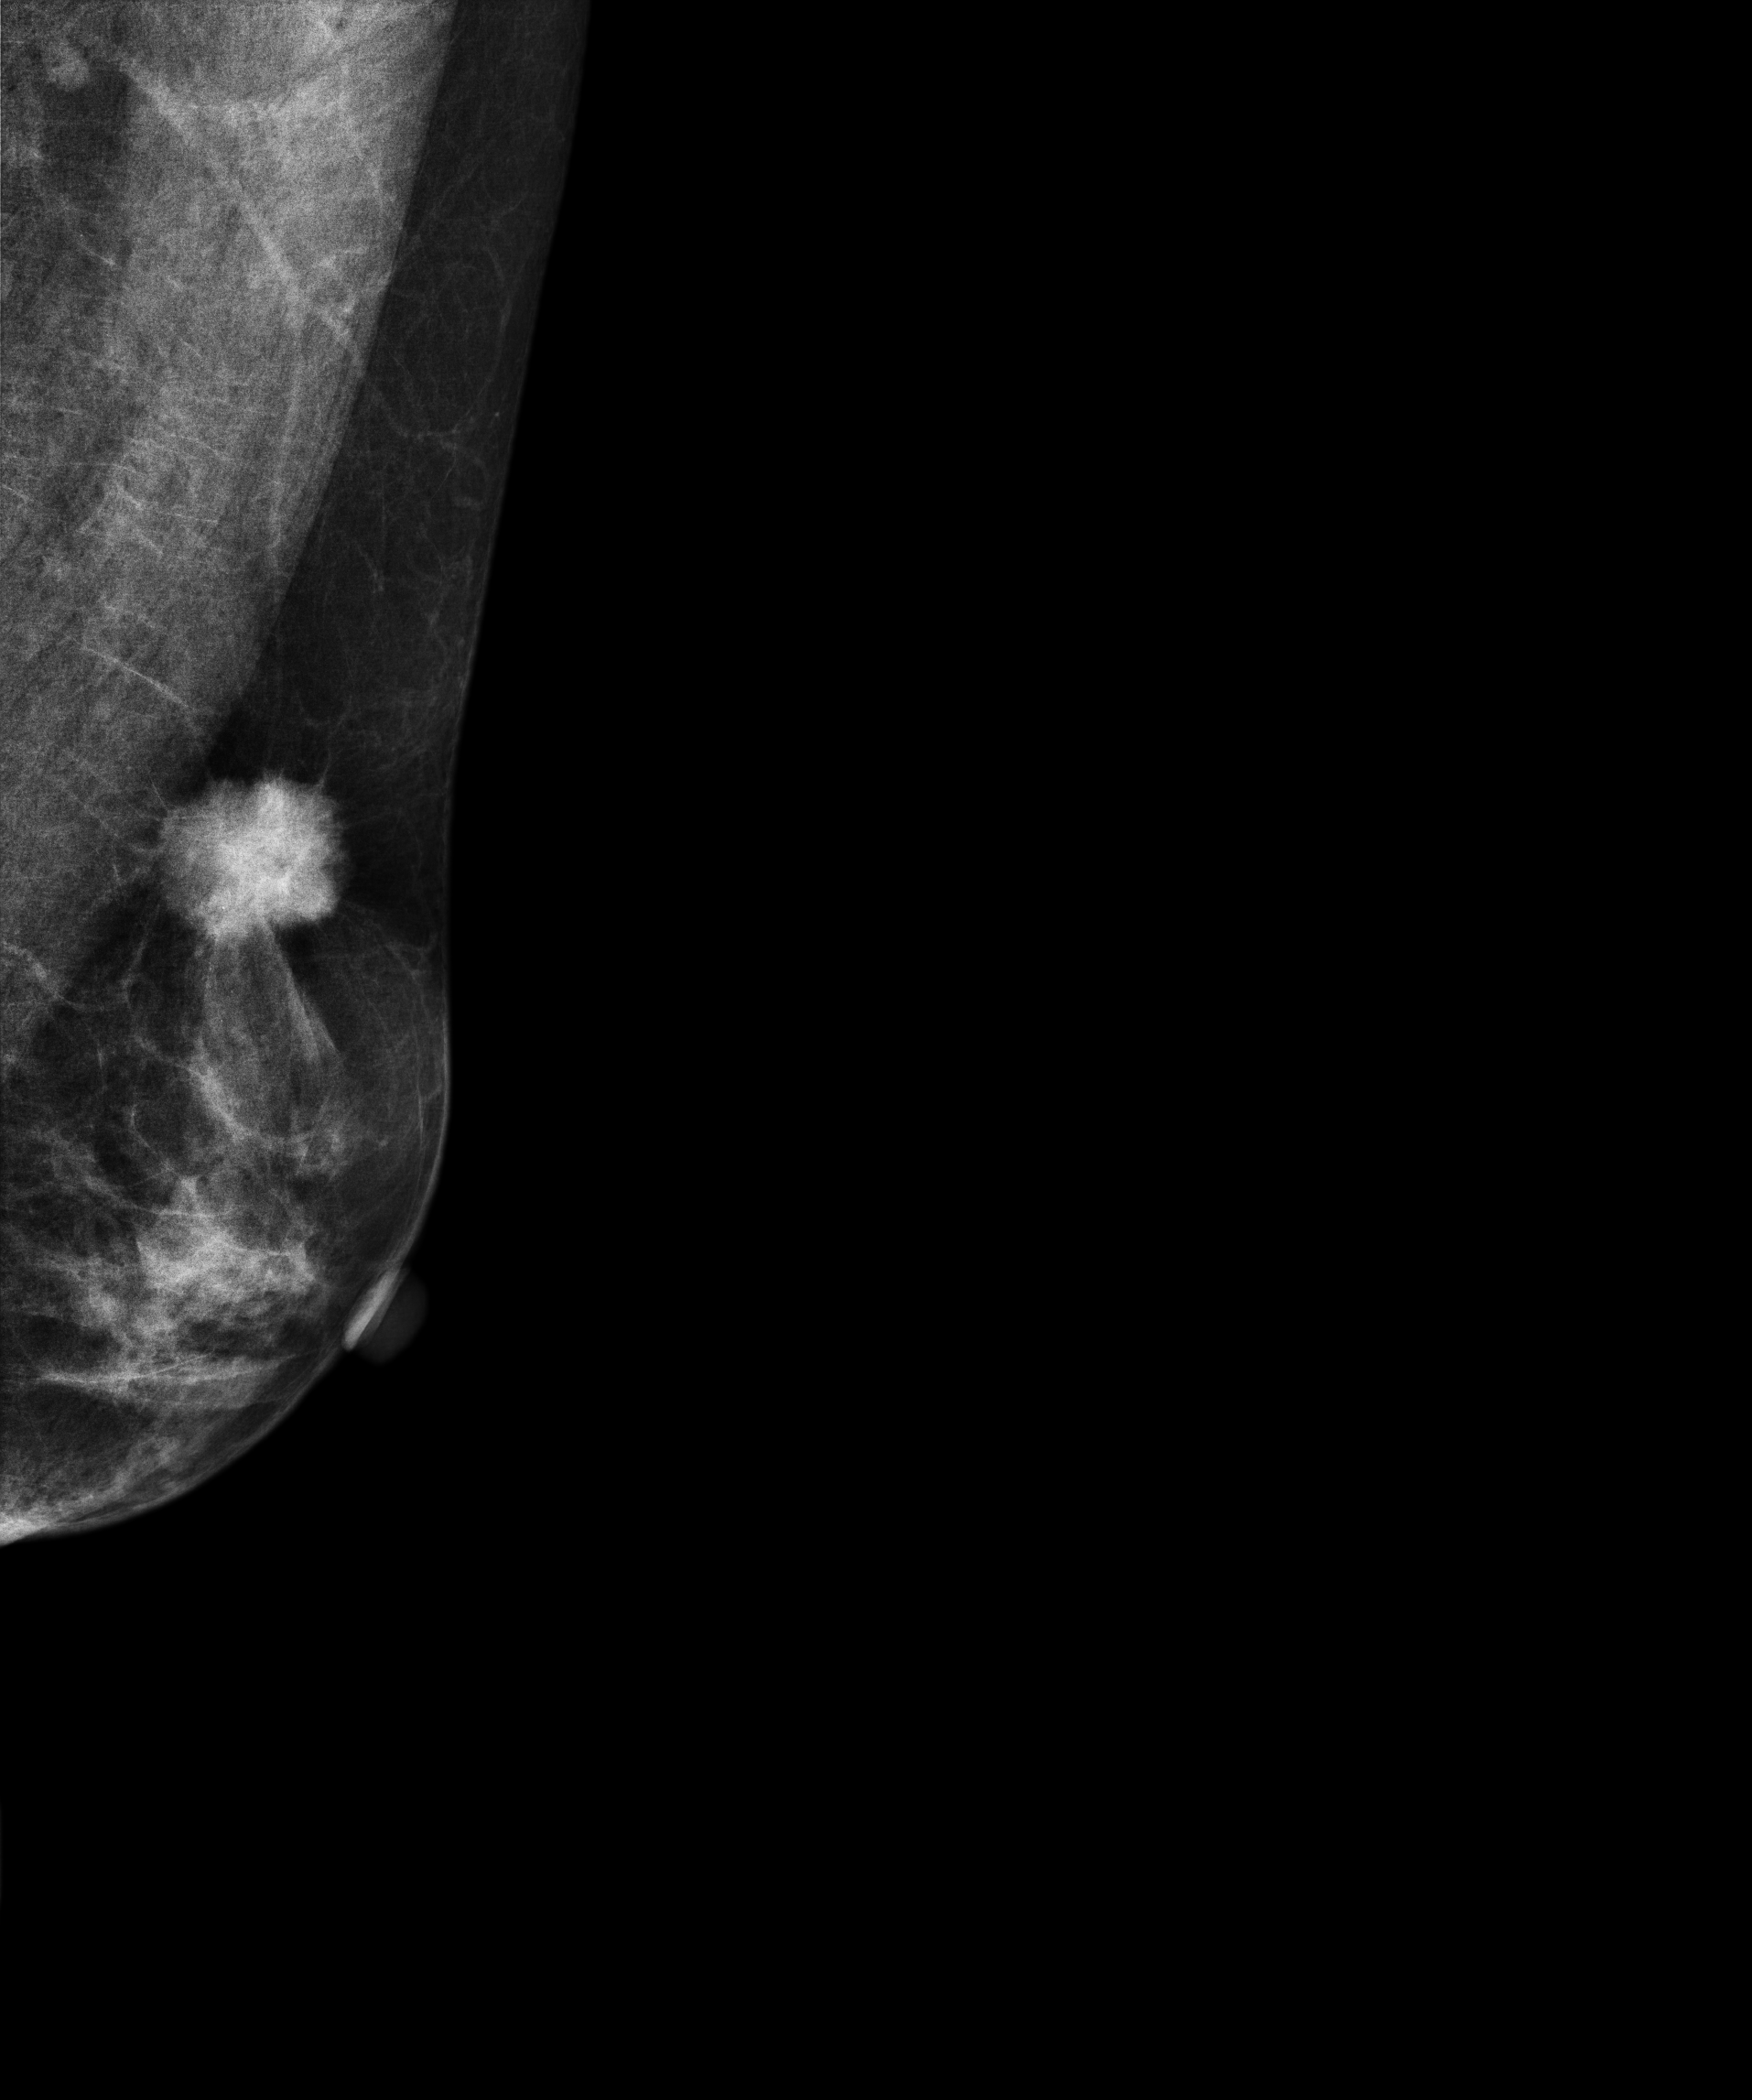
Left-breast mammogram, medio-lateral oblique. 56-year-old patient.
This breast has a mass, pathology-confirmed malignant.